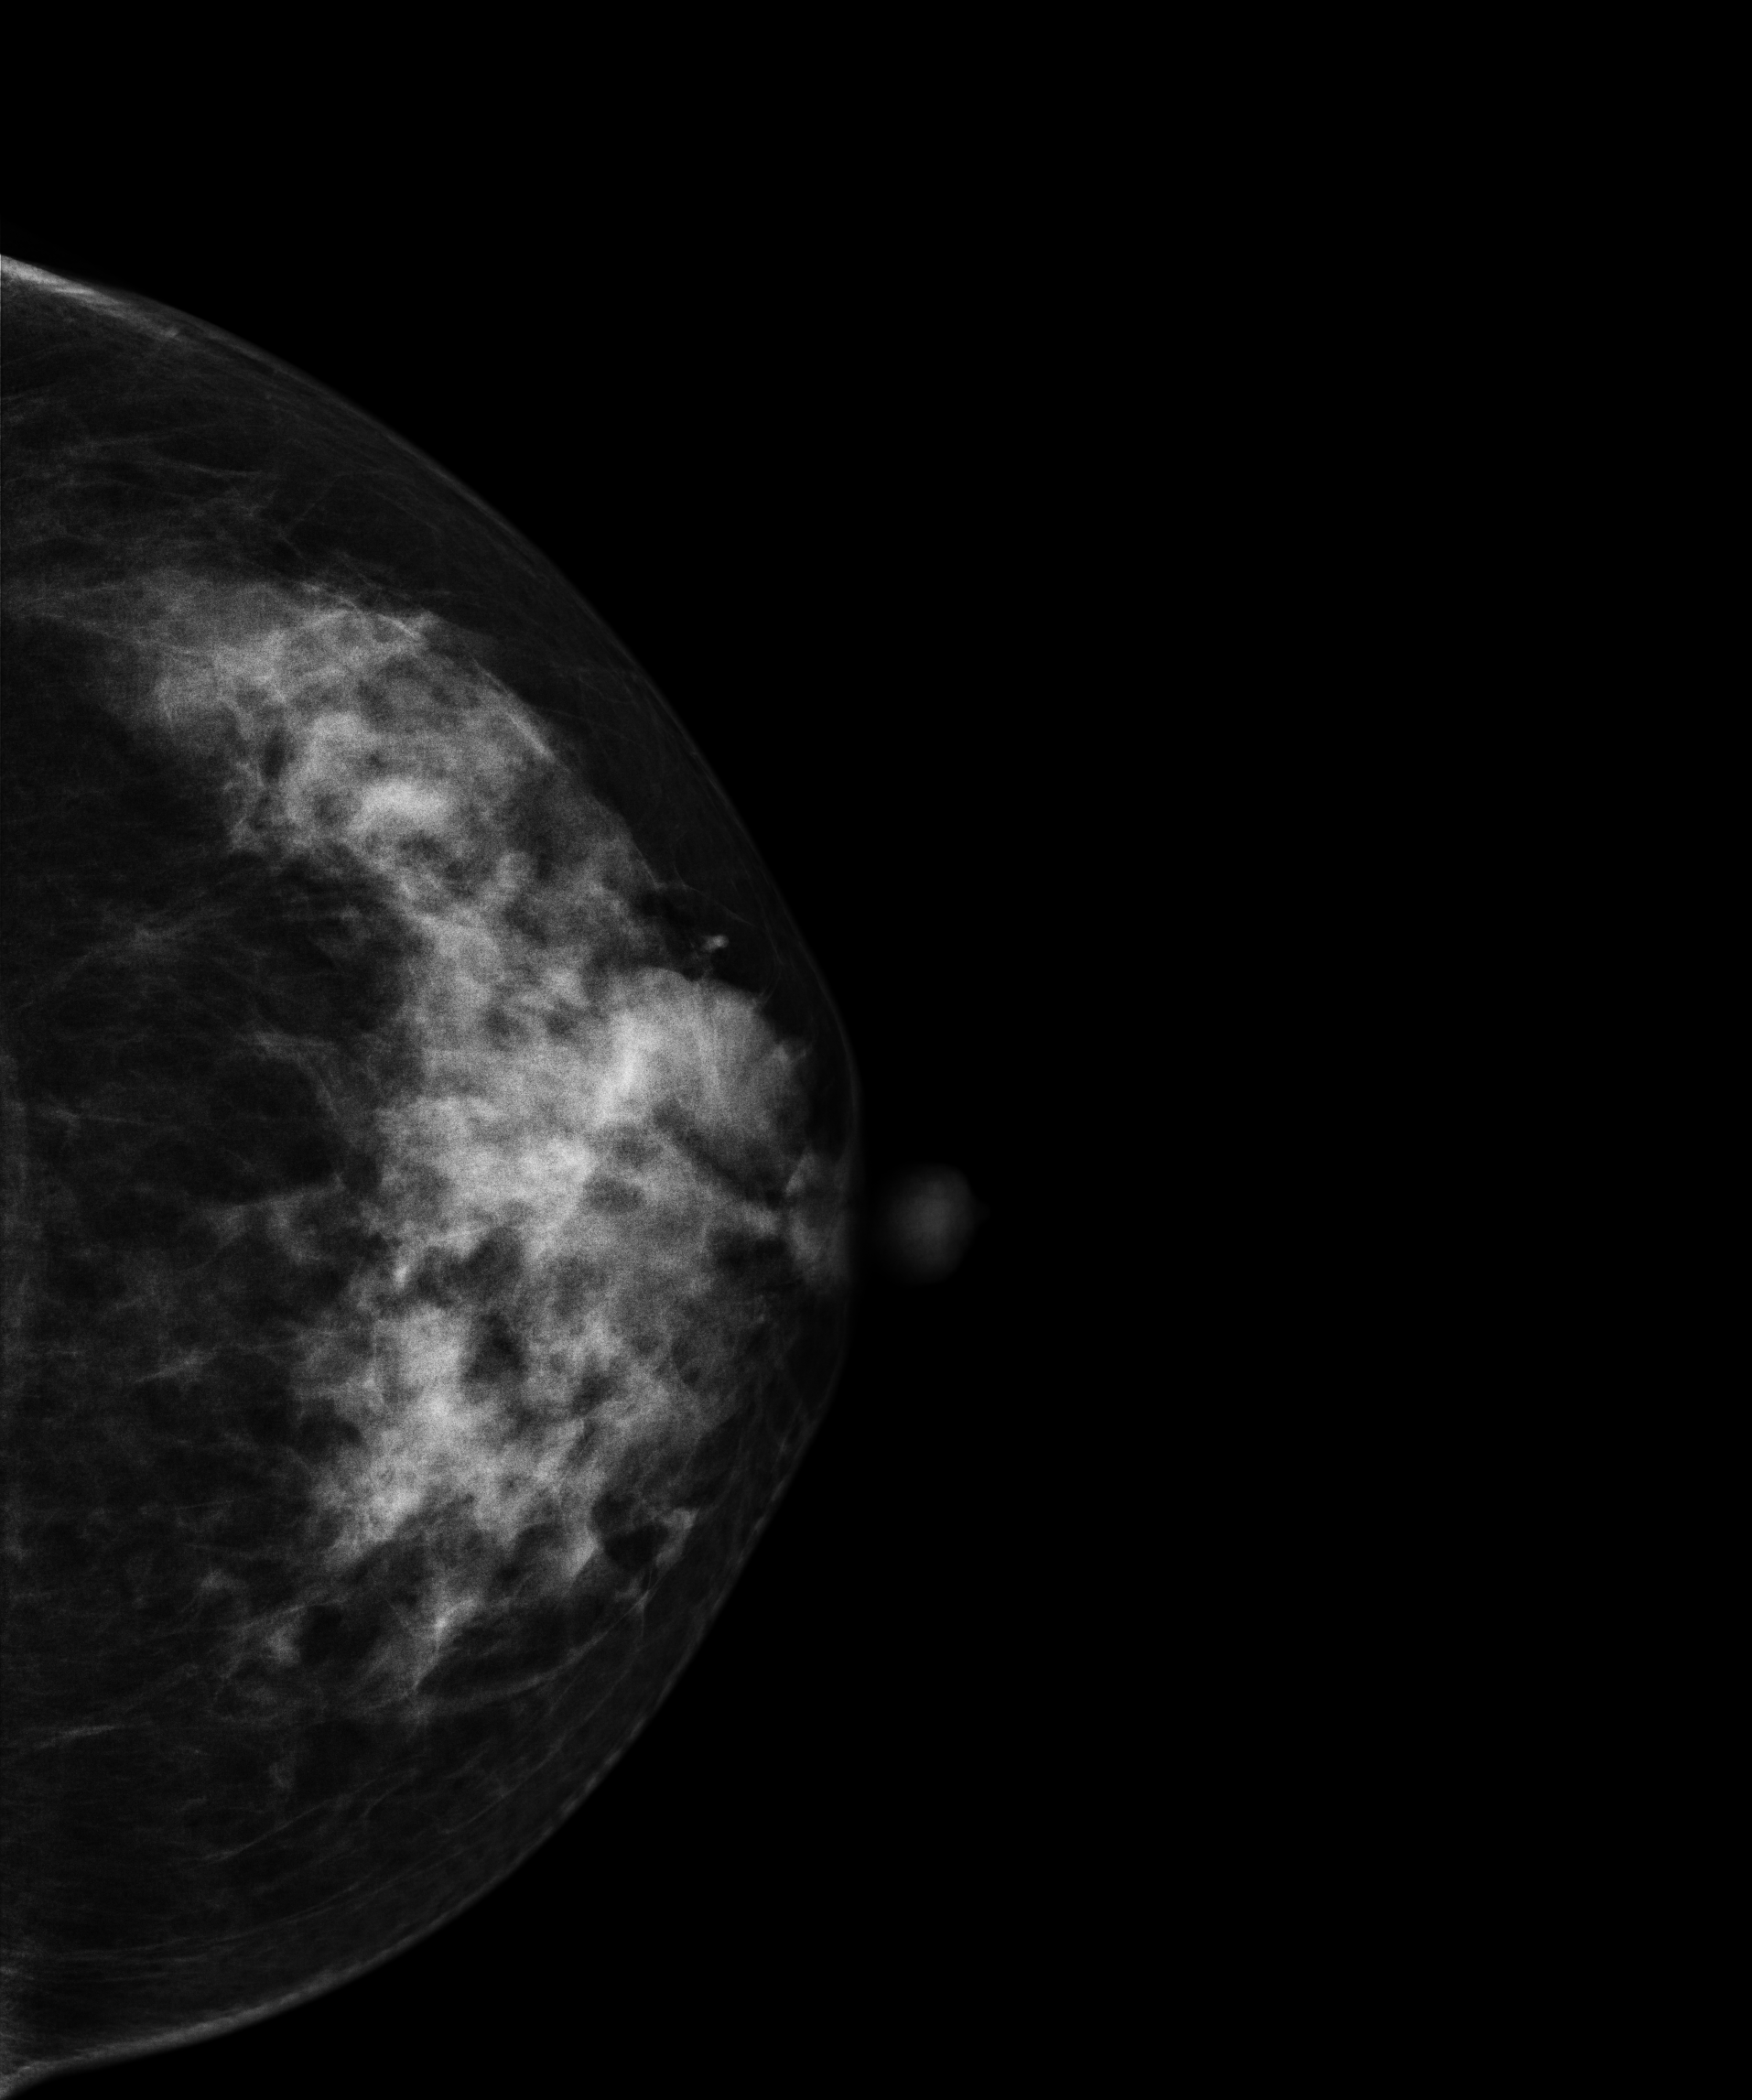
Left-breast mammogram, CC. 46 y/o patient.
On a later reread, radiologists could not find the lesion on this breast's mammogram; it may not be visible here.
This breast has a mass, pathology-confirmed benign.